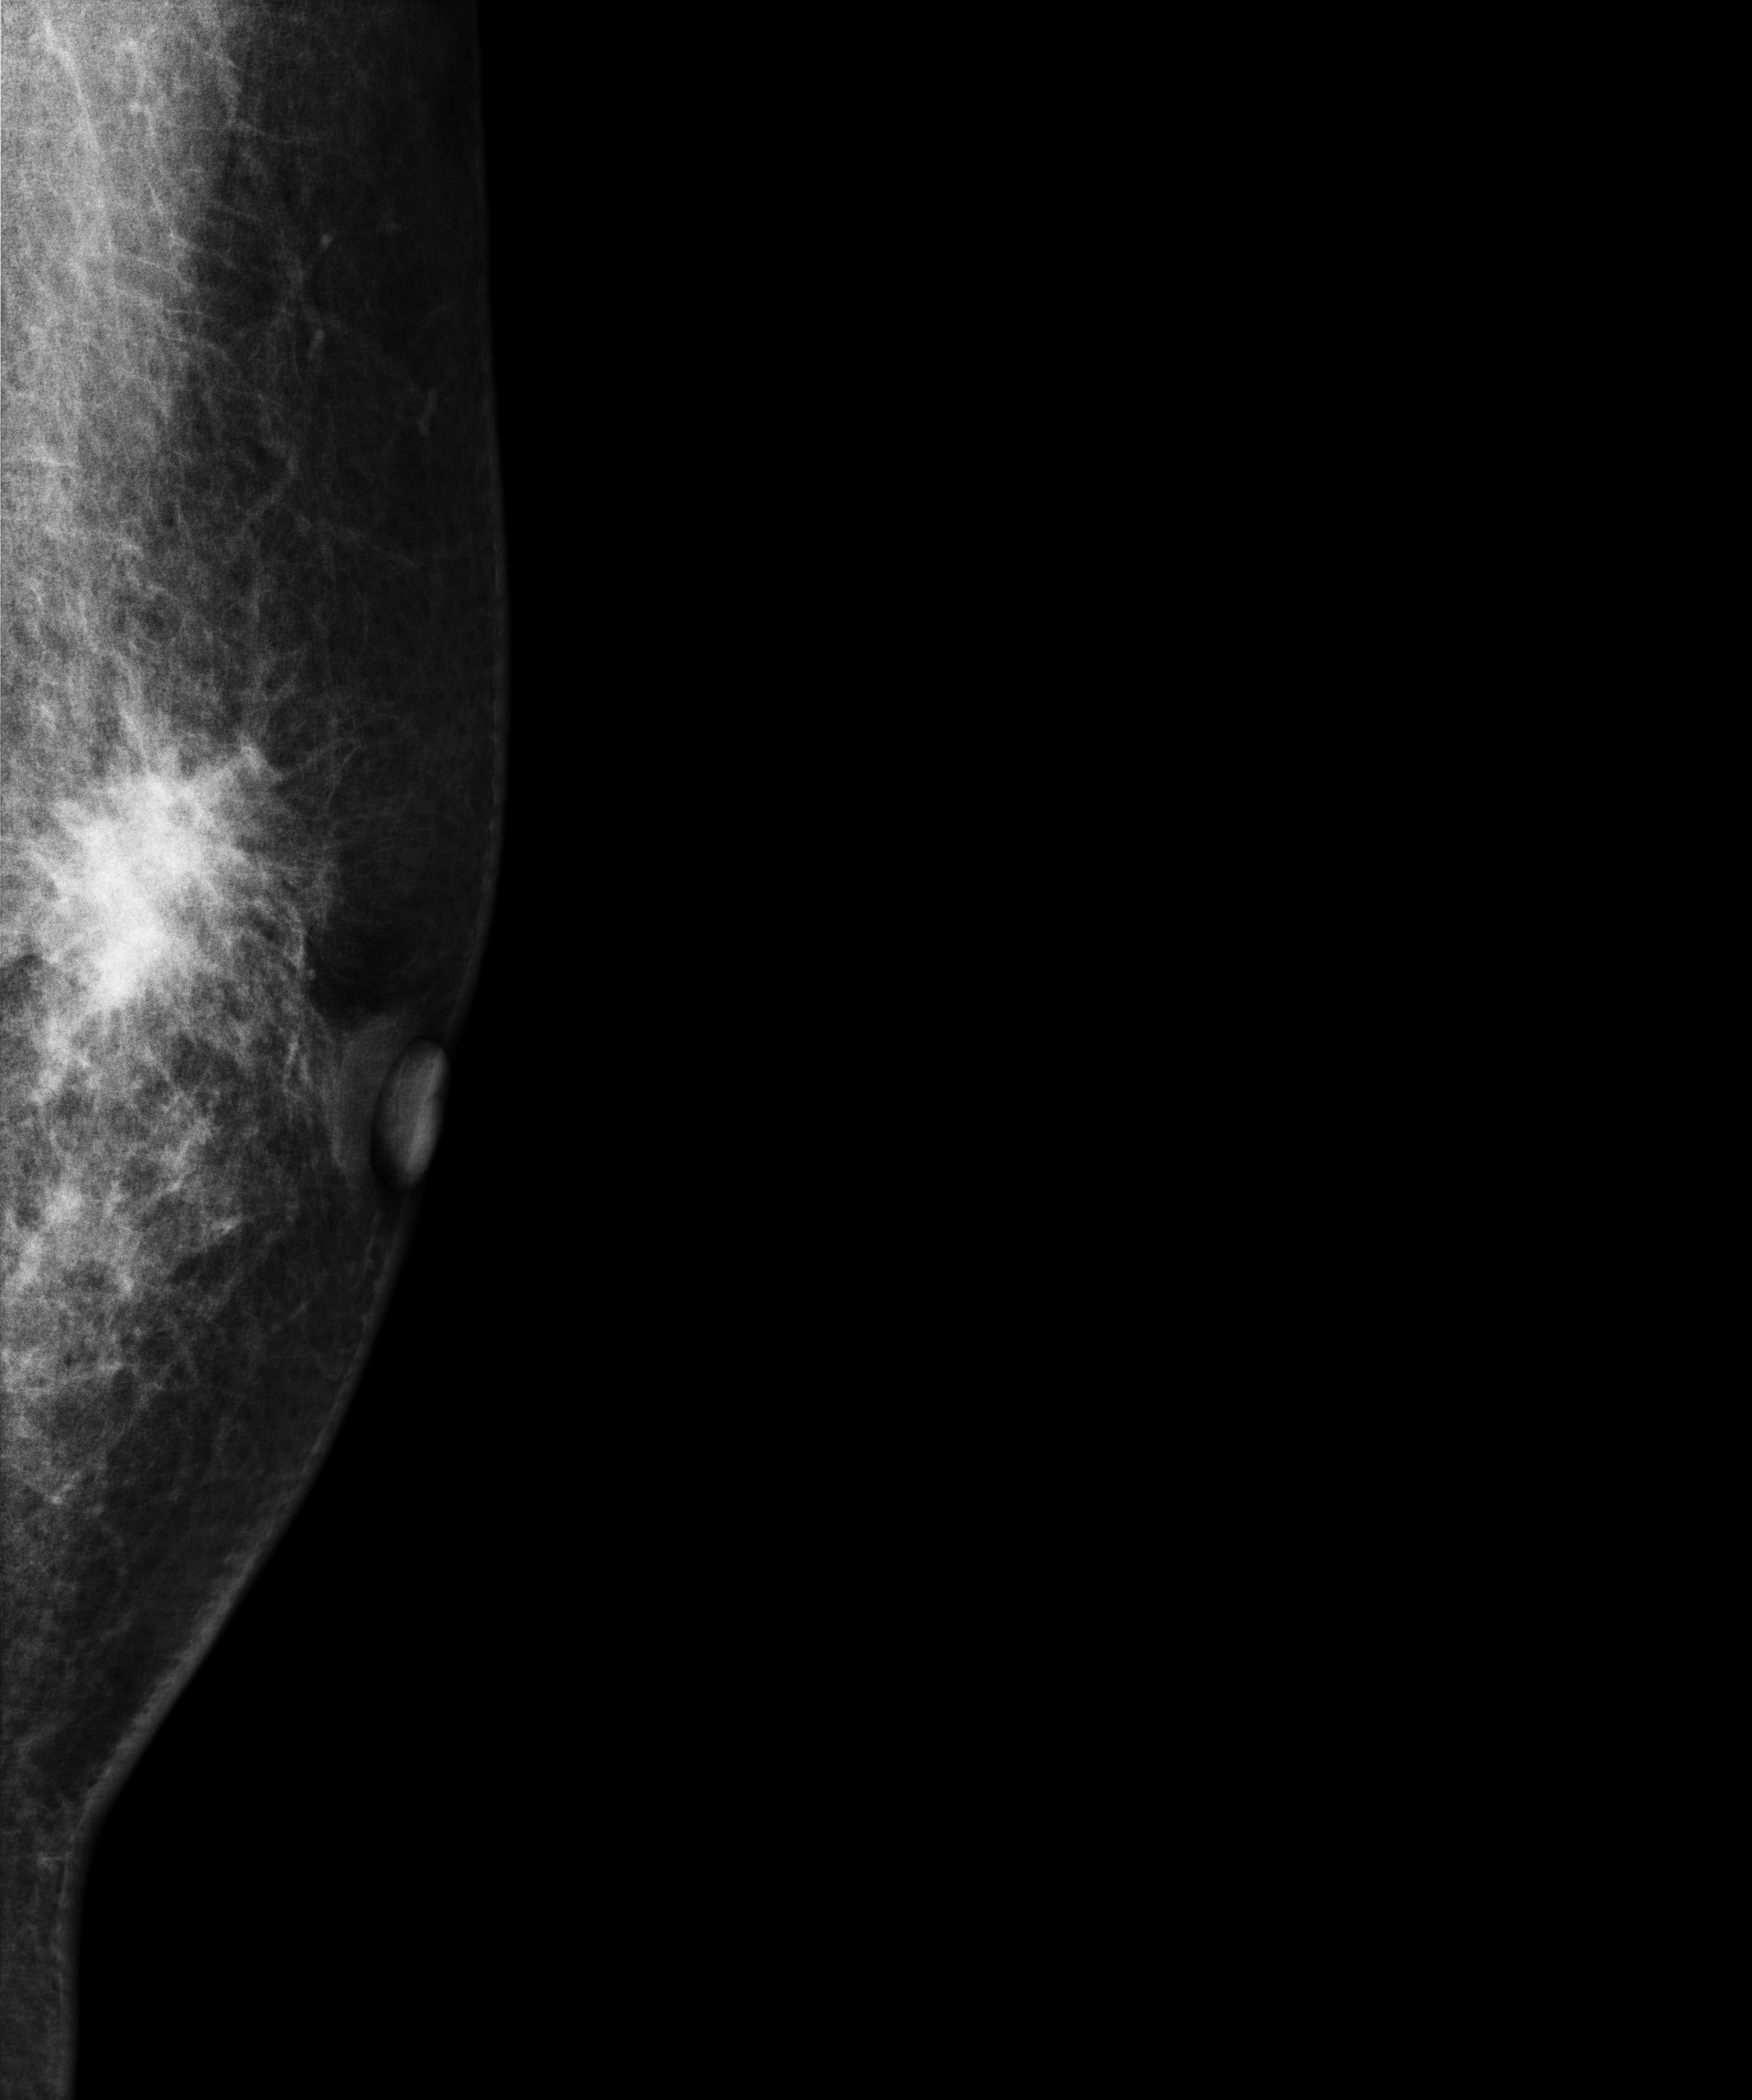
Medio-lateral oblique mammogram of the left breast. 43-year-old patient.
This breast has a mass, biopsy-confirmed malignant. Molecular subtype: luminal A.